Right-breast mammogram, MLO. 60 y/o patient.
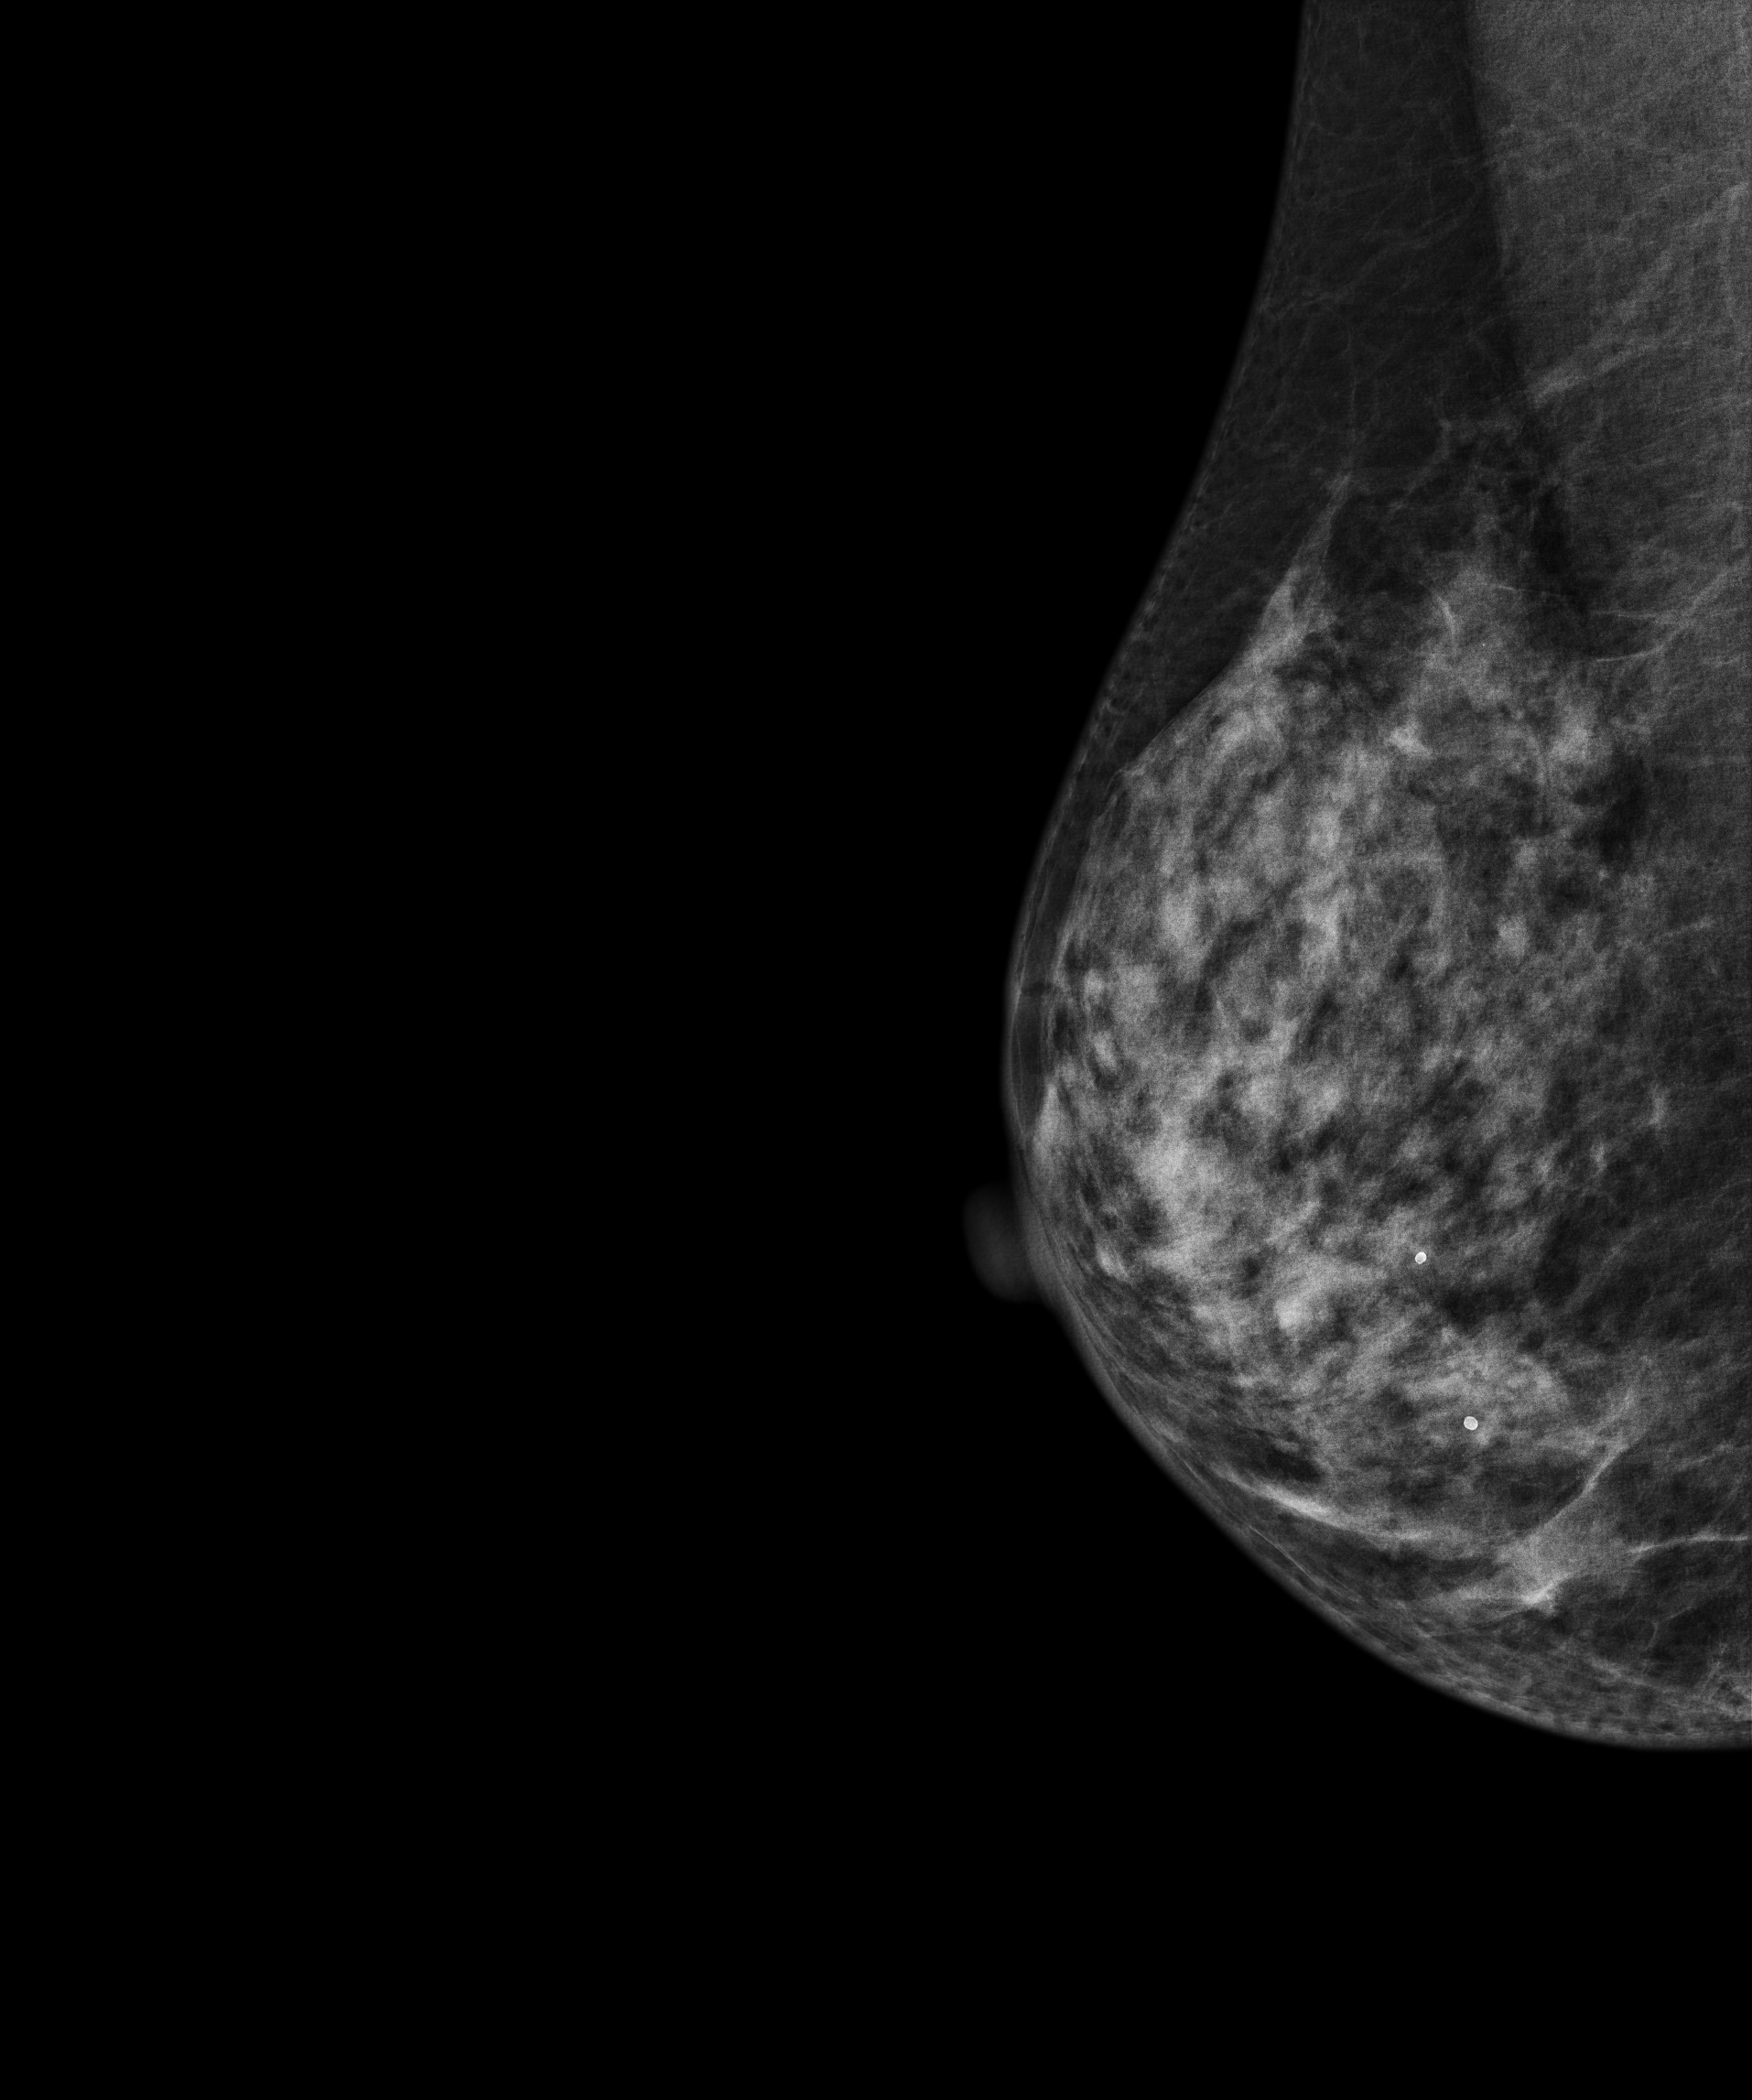
Contralateral breast — no documented abnormality on this side.